Digital mammography. Right breast, CC projection. 56-year-old patient.
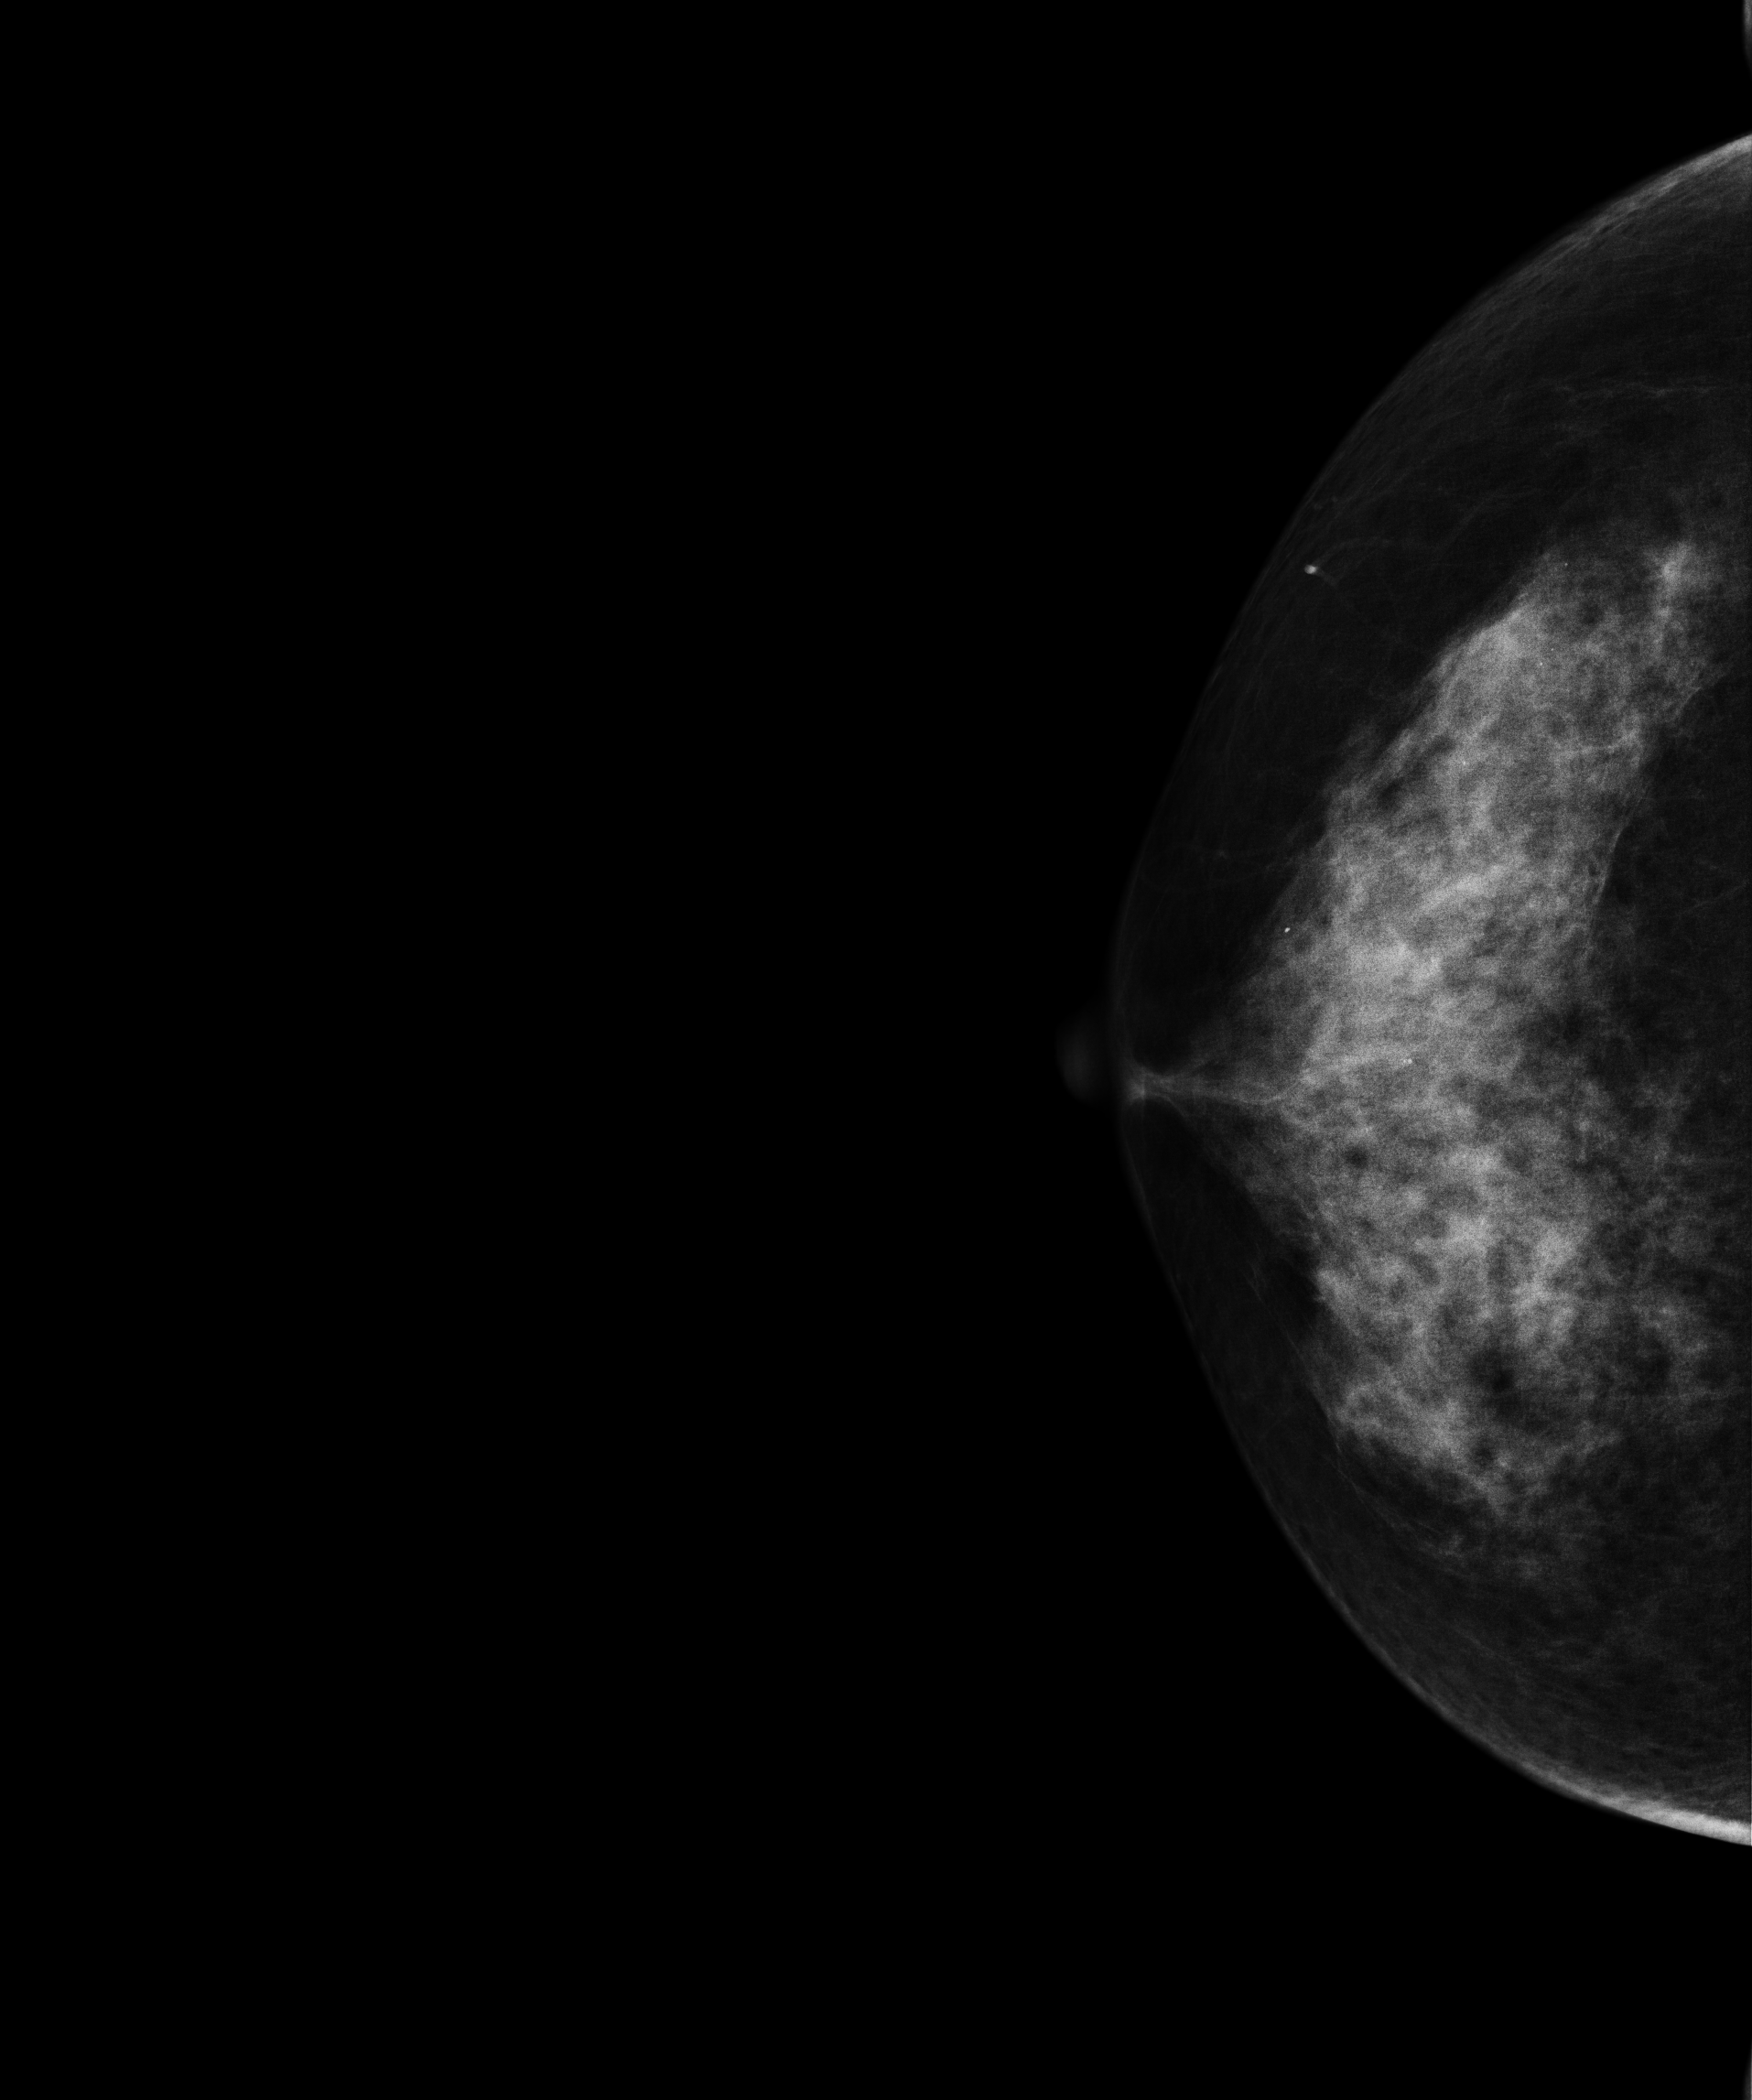
Contralateral breast — no documented abnormality on this side.